MLO mammogram of the left breast. 36 y/o patient.
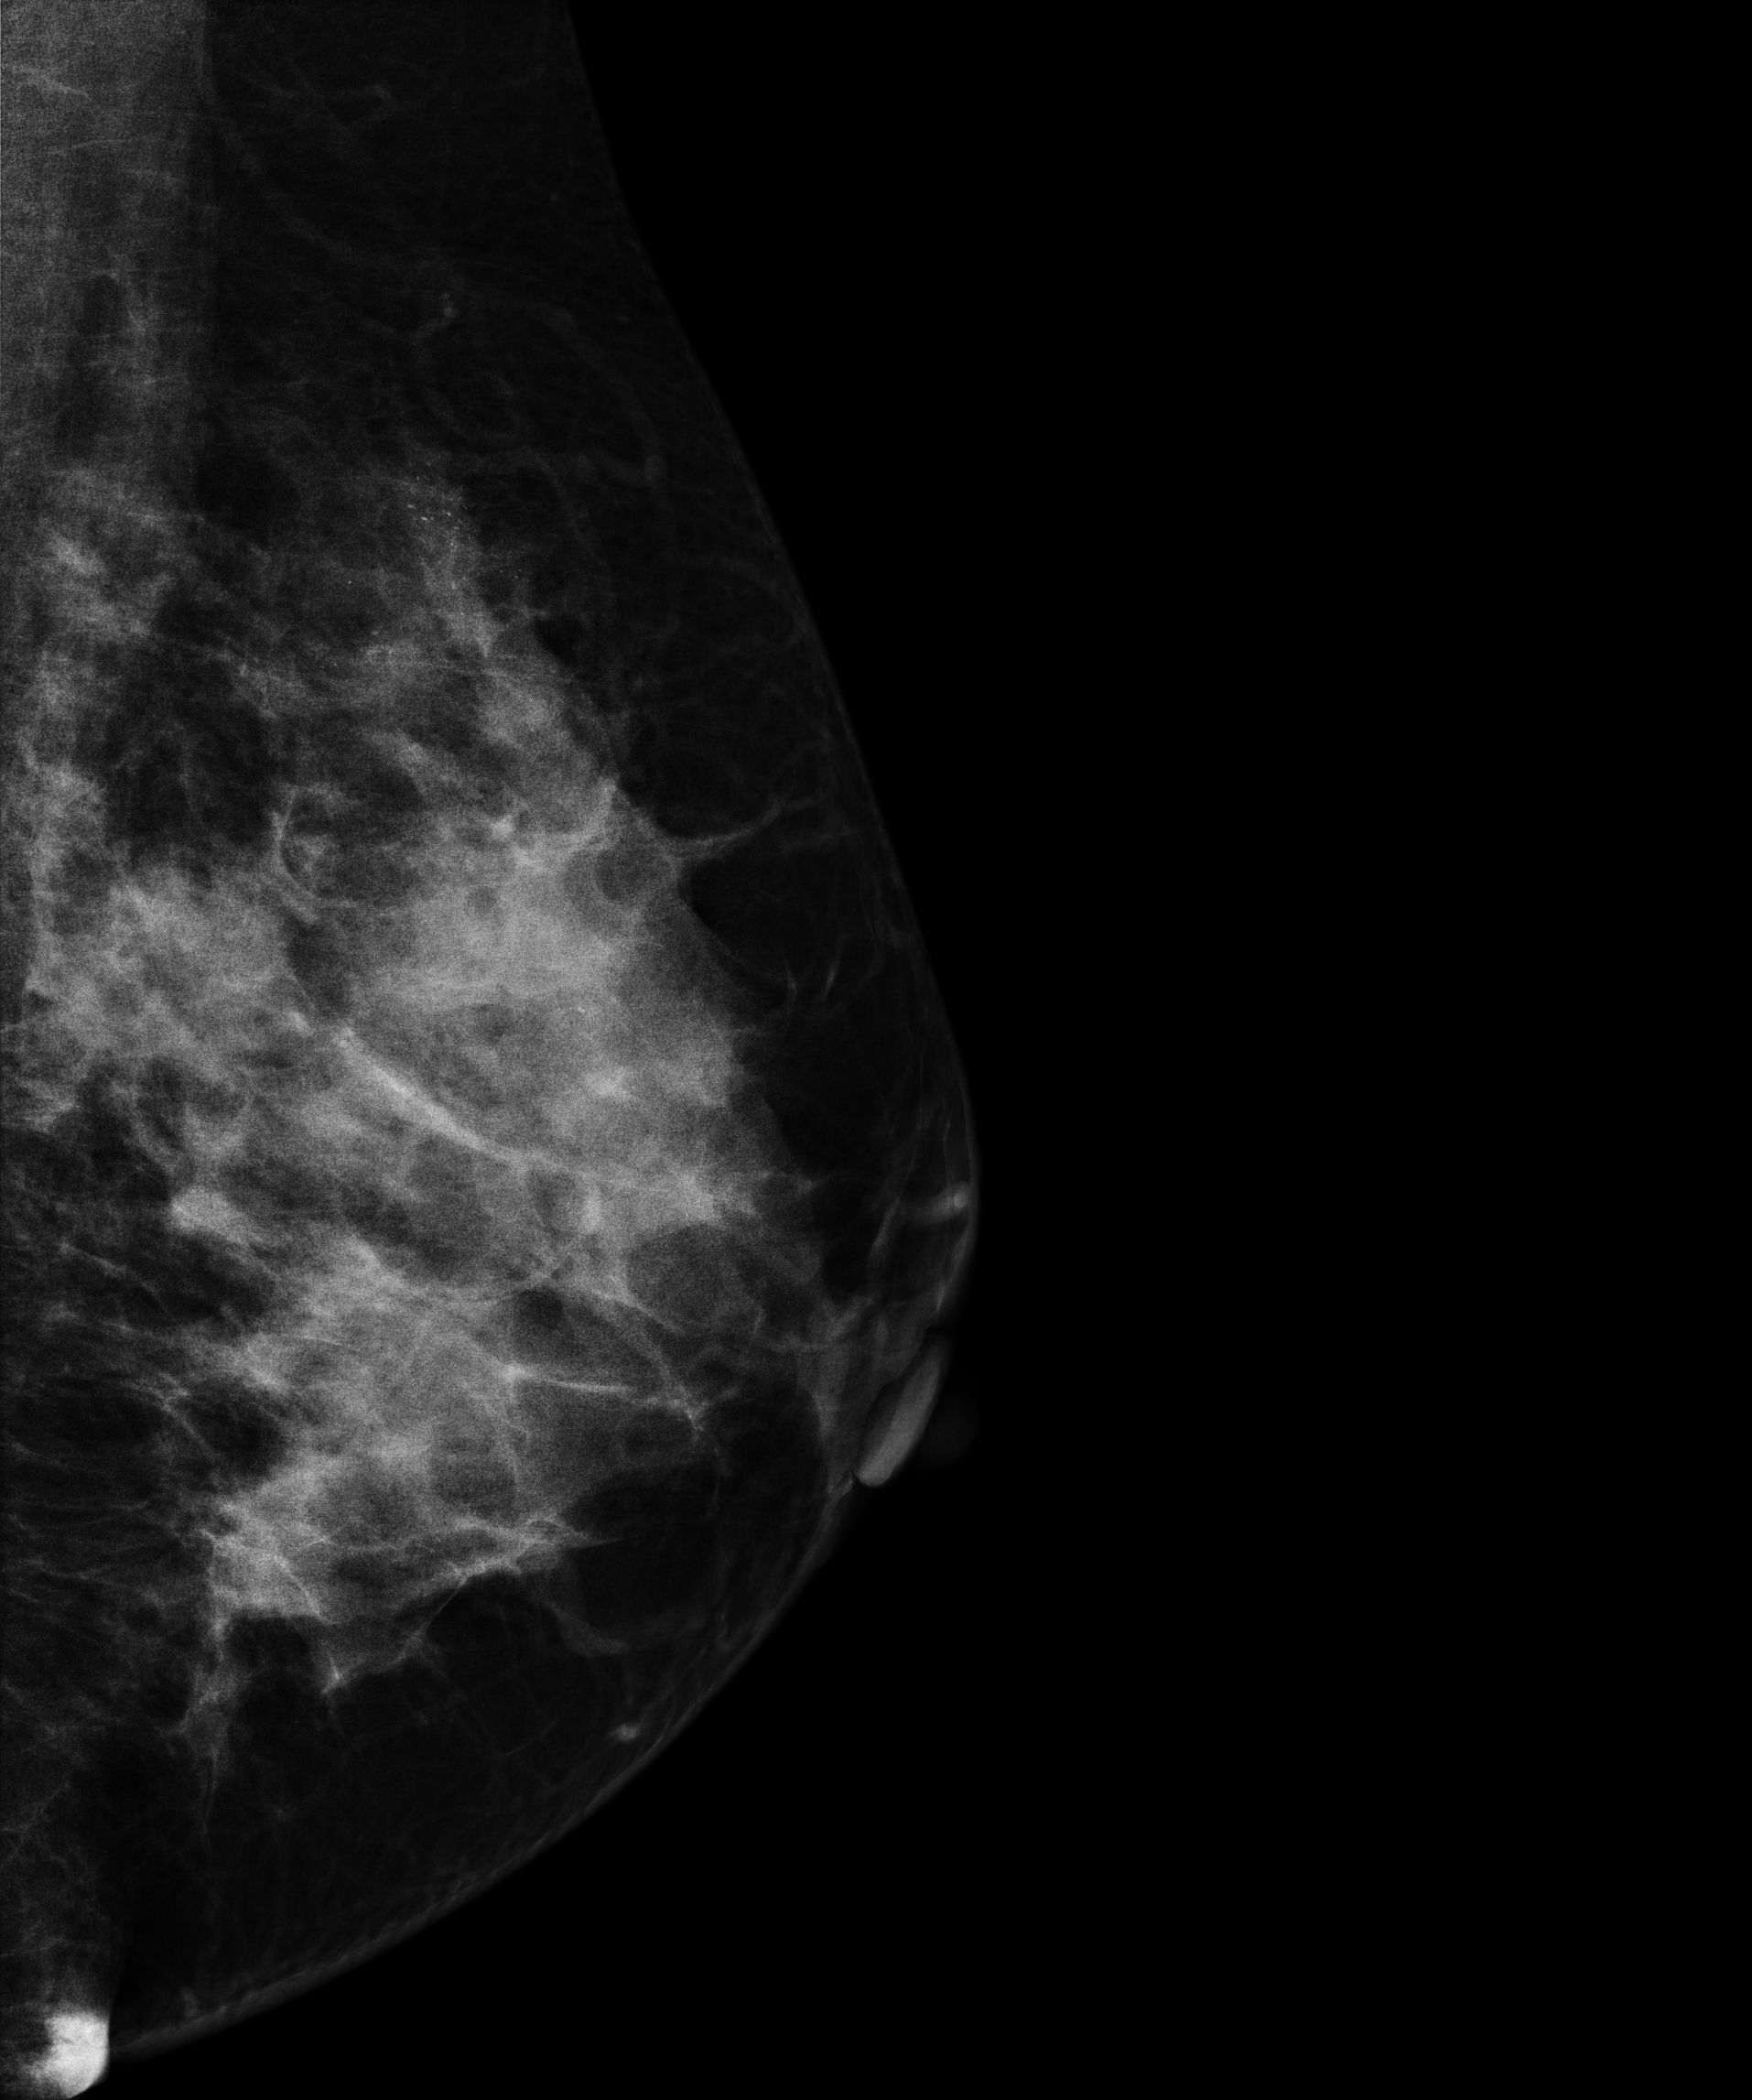
This breast has calcifications, biopsy-confirmed malignant.